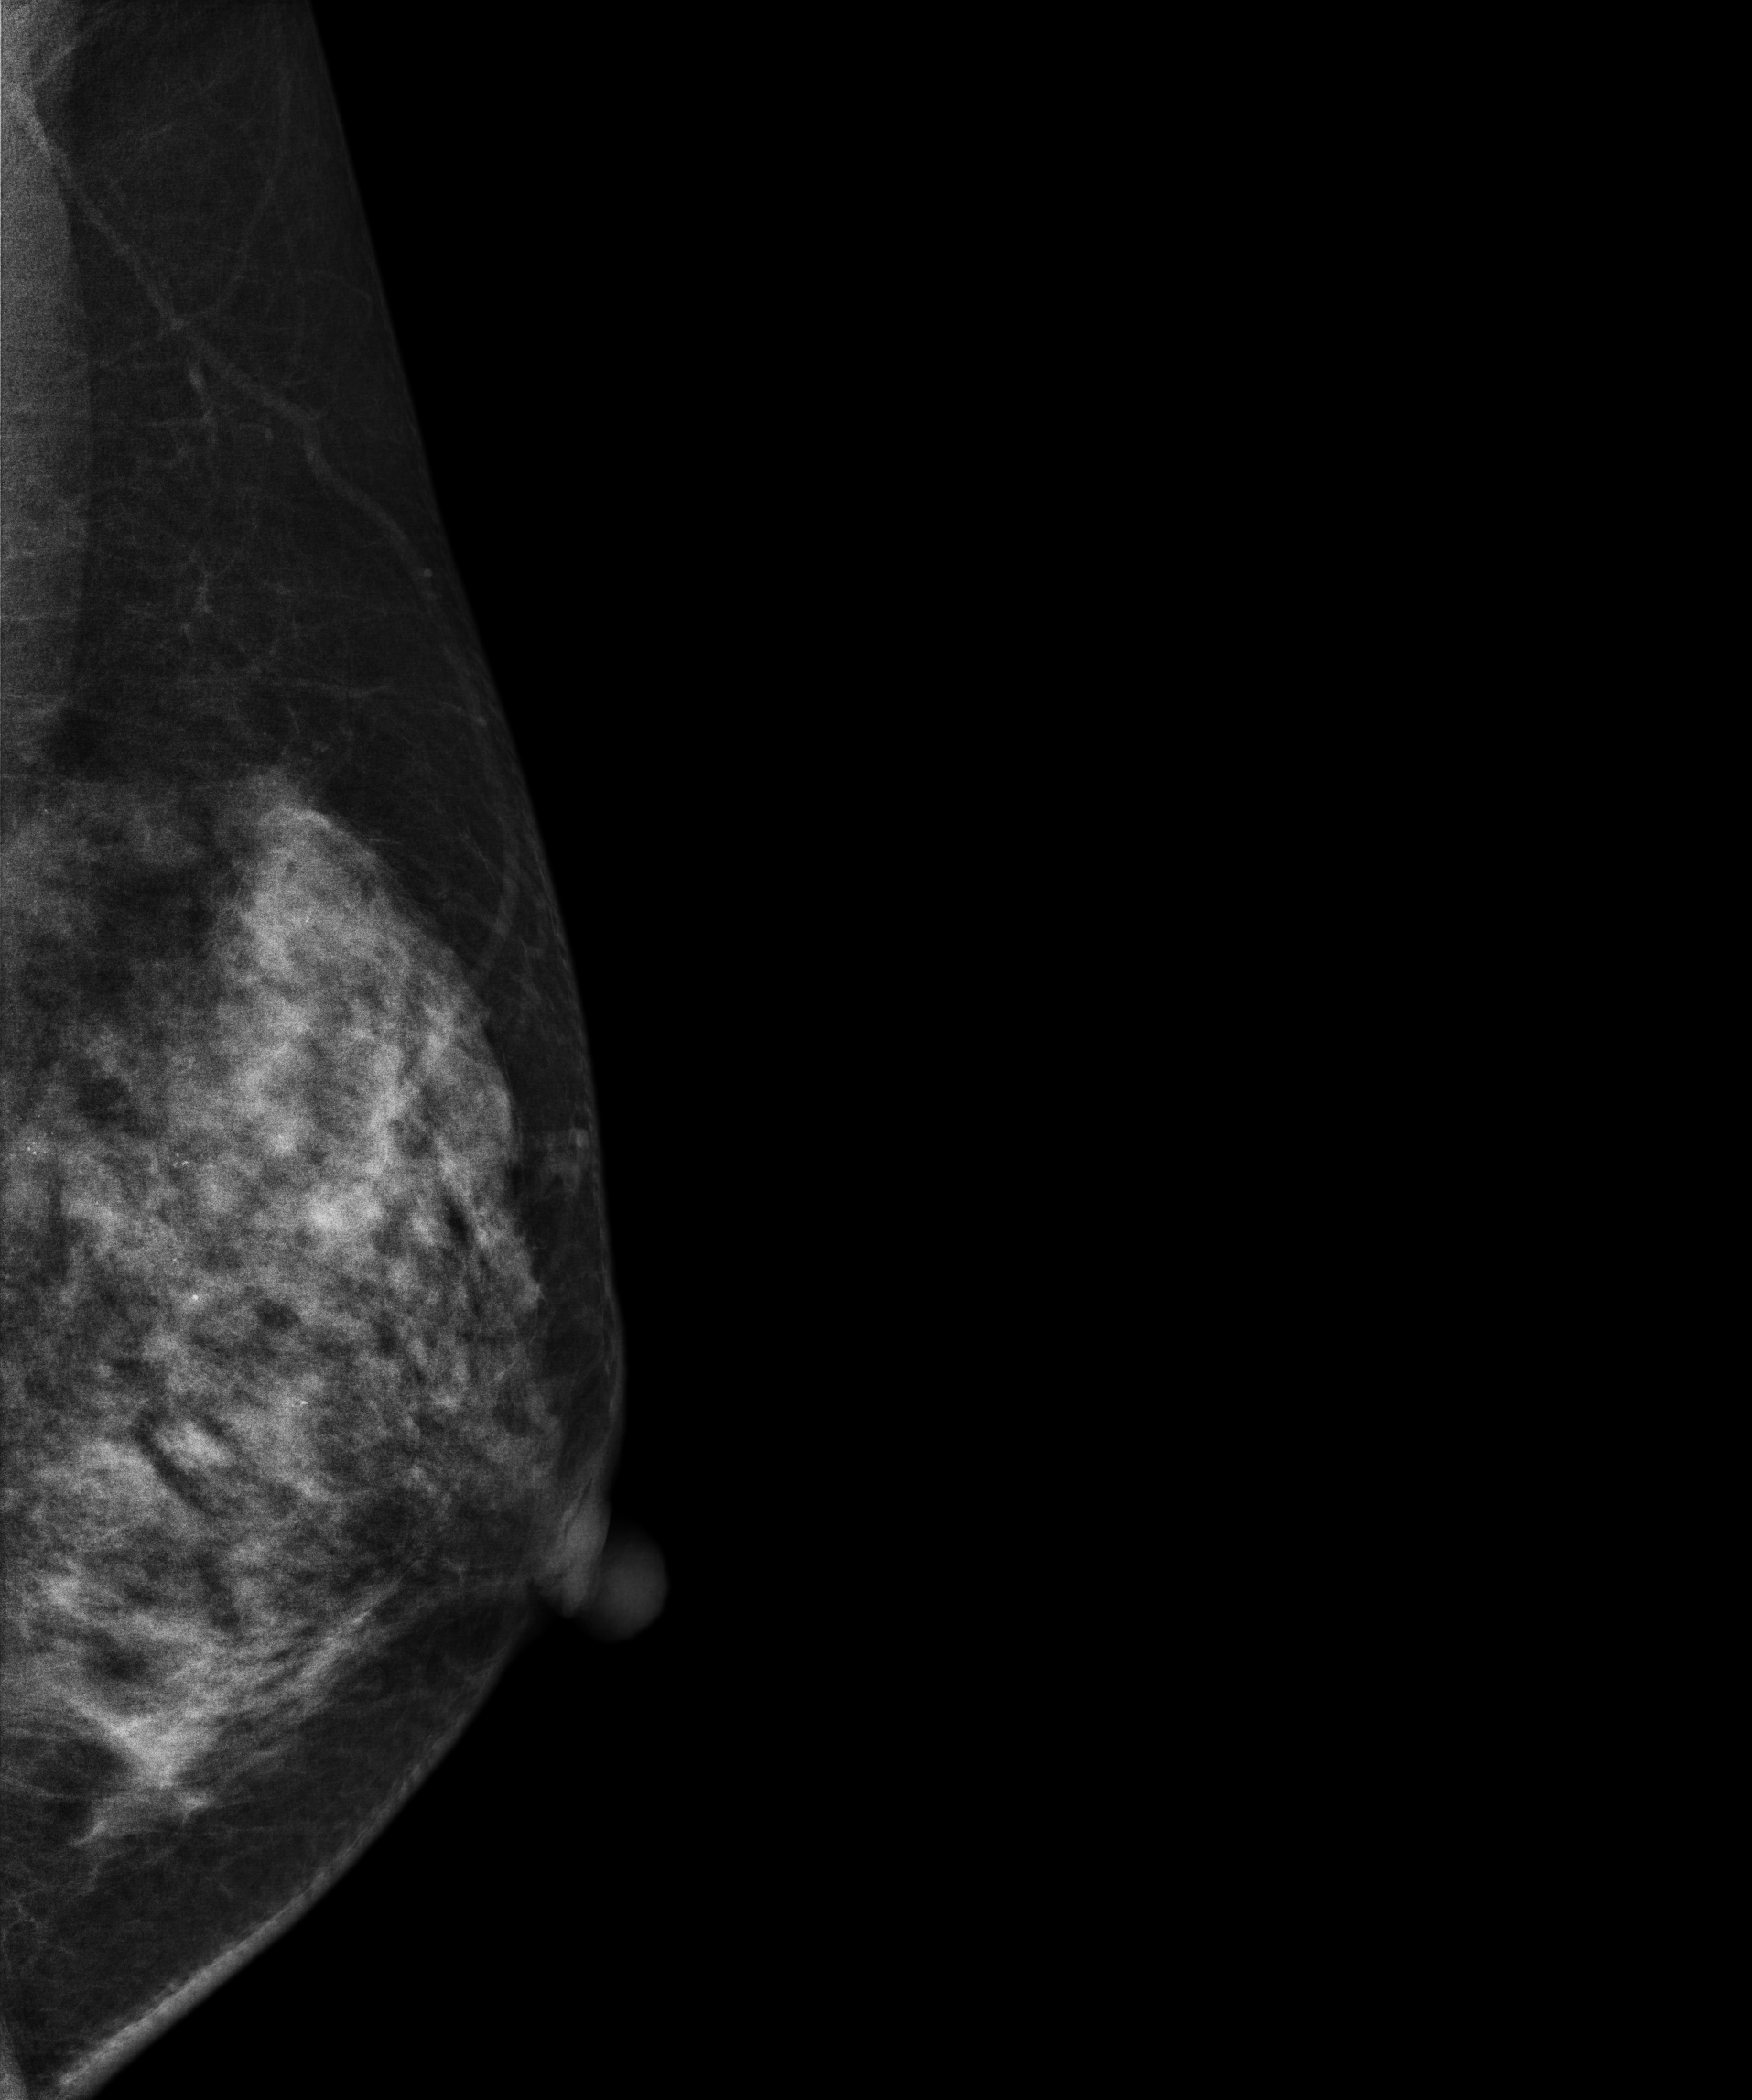
Left-breast mammogram, MLO. 34 y/o patient.
This breast has calcifications, biopsy-proven malignant. Molecular subtype: luminal B.